Digital mammography. Left breast, medio-lateral oblique projection. Patient age 35.
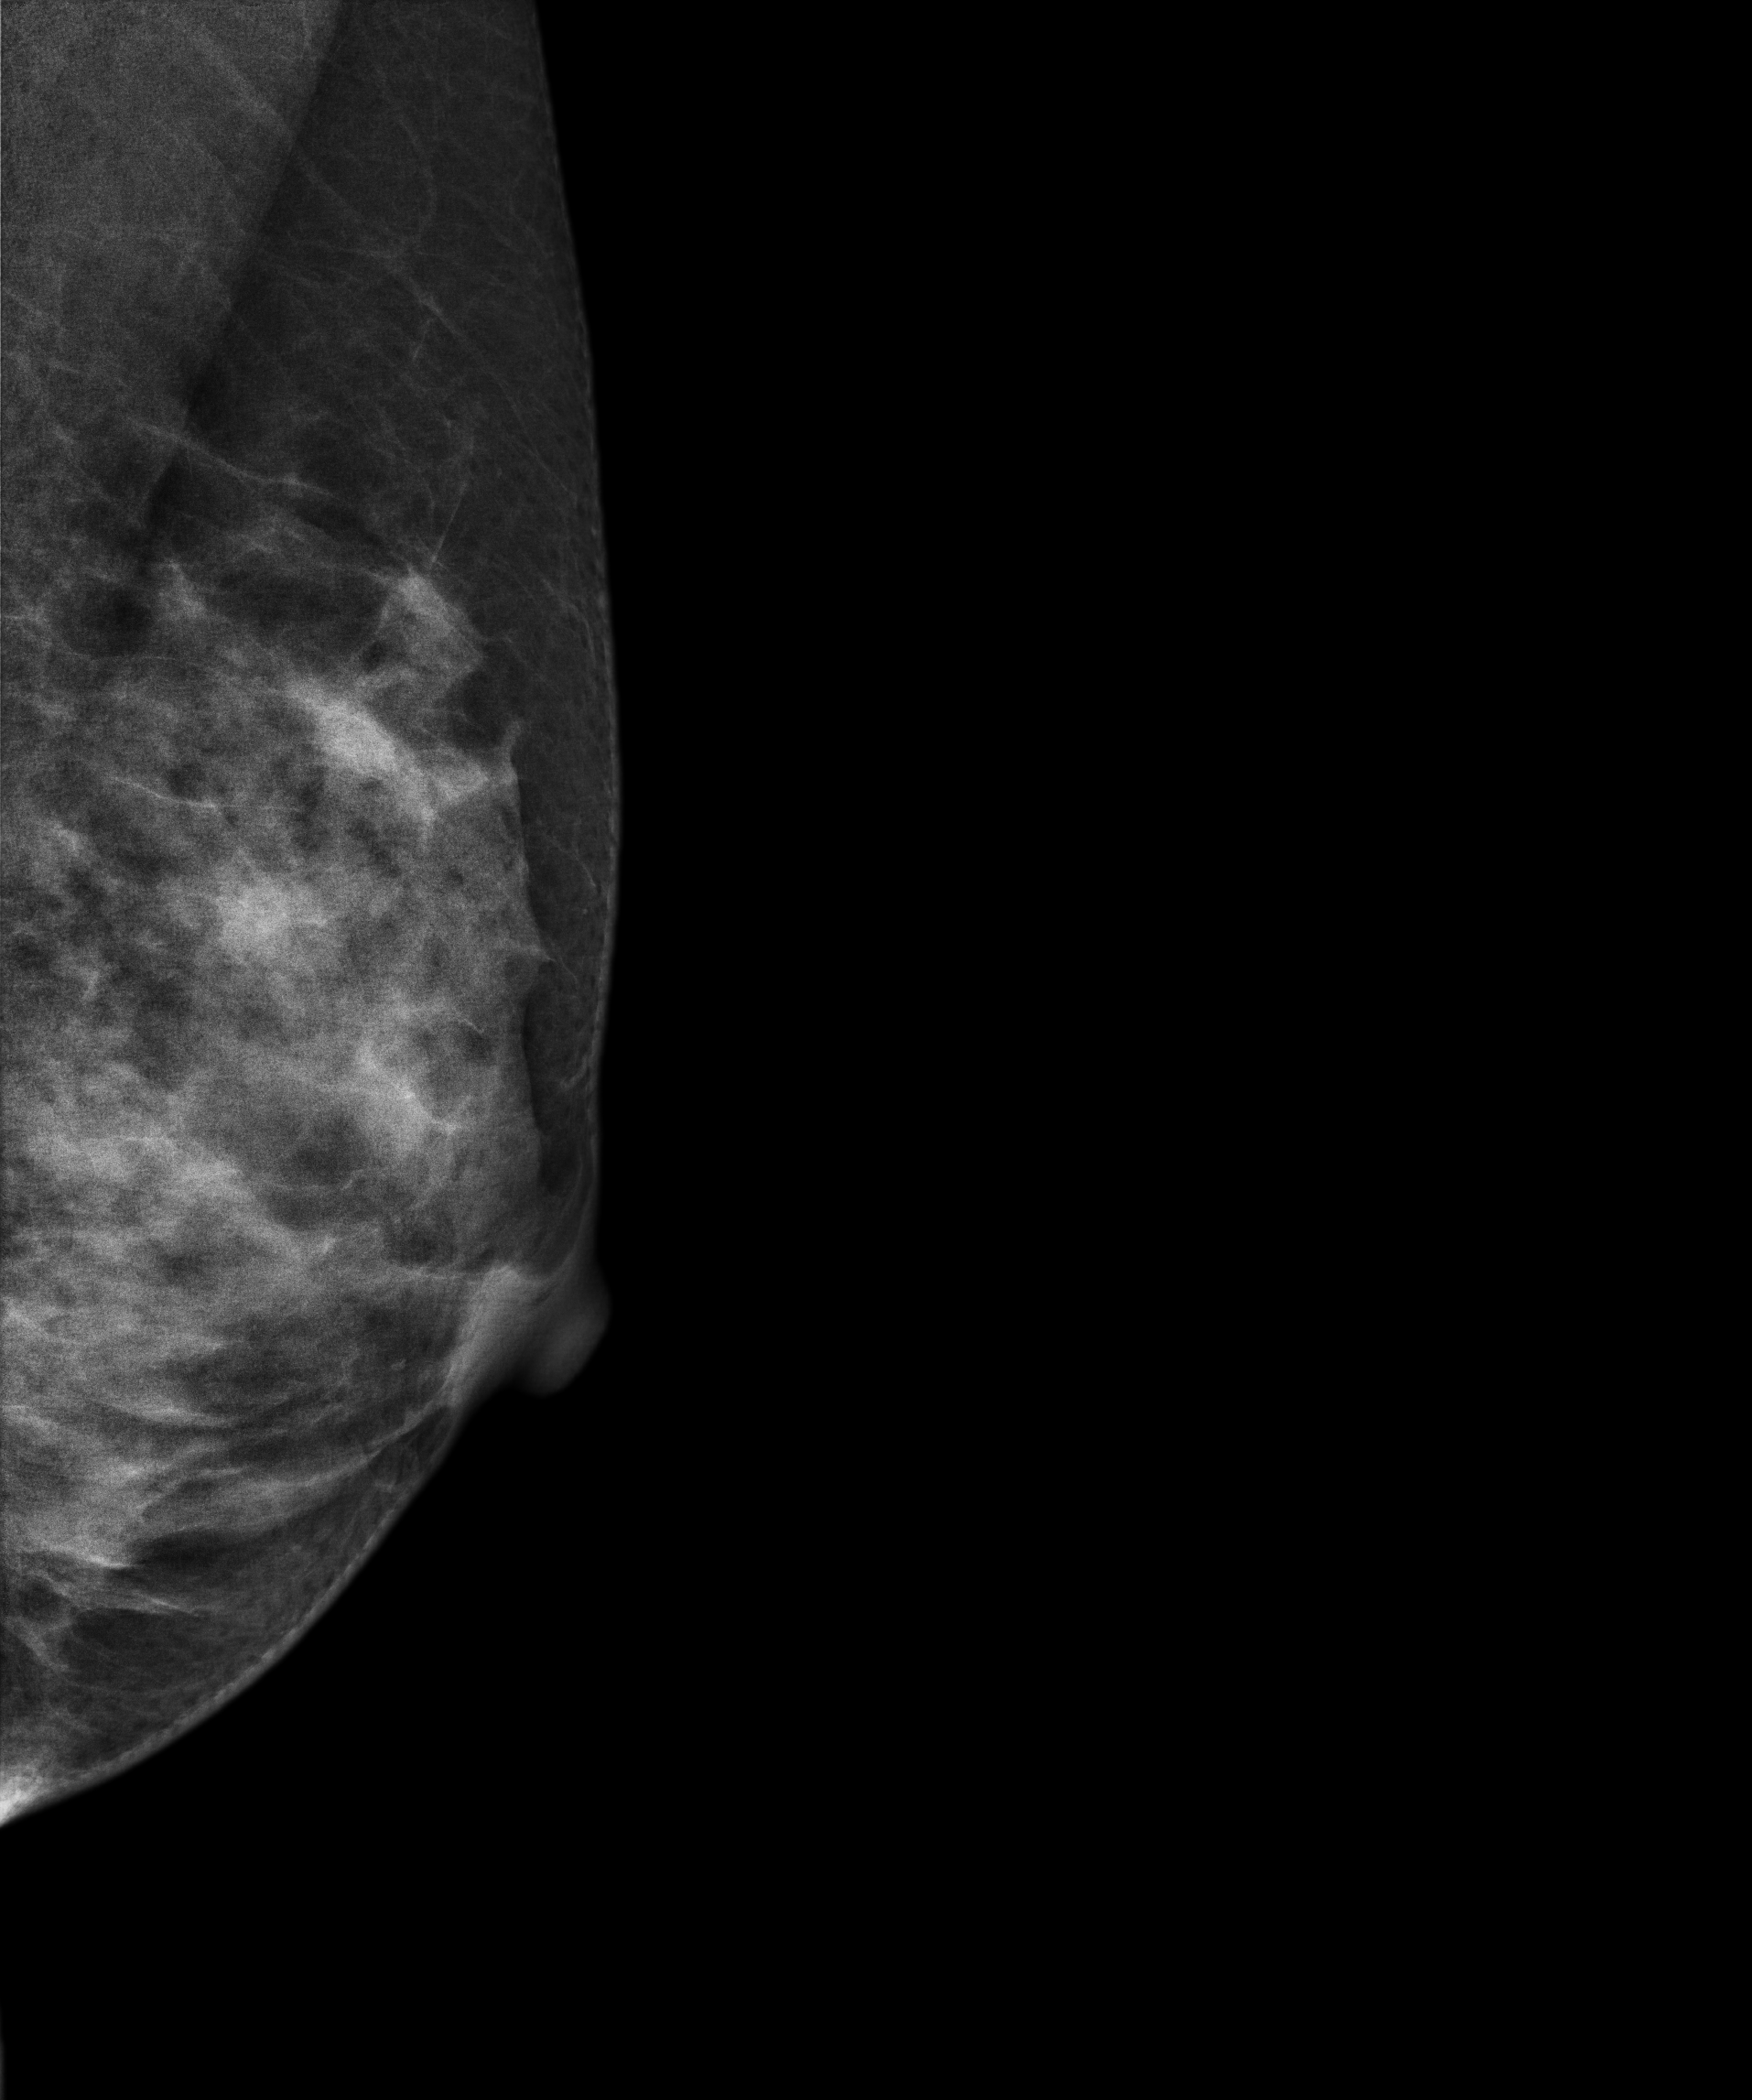
Contralateral breast — no documented abnormality on this side.